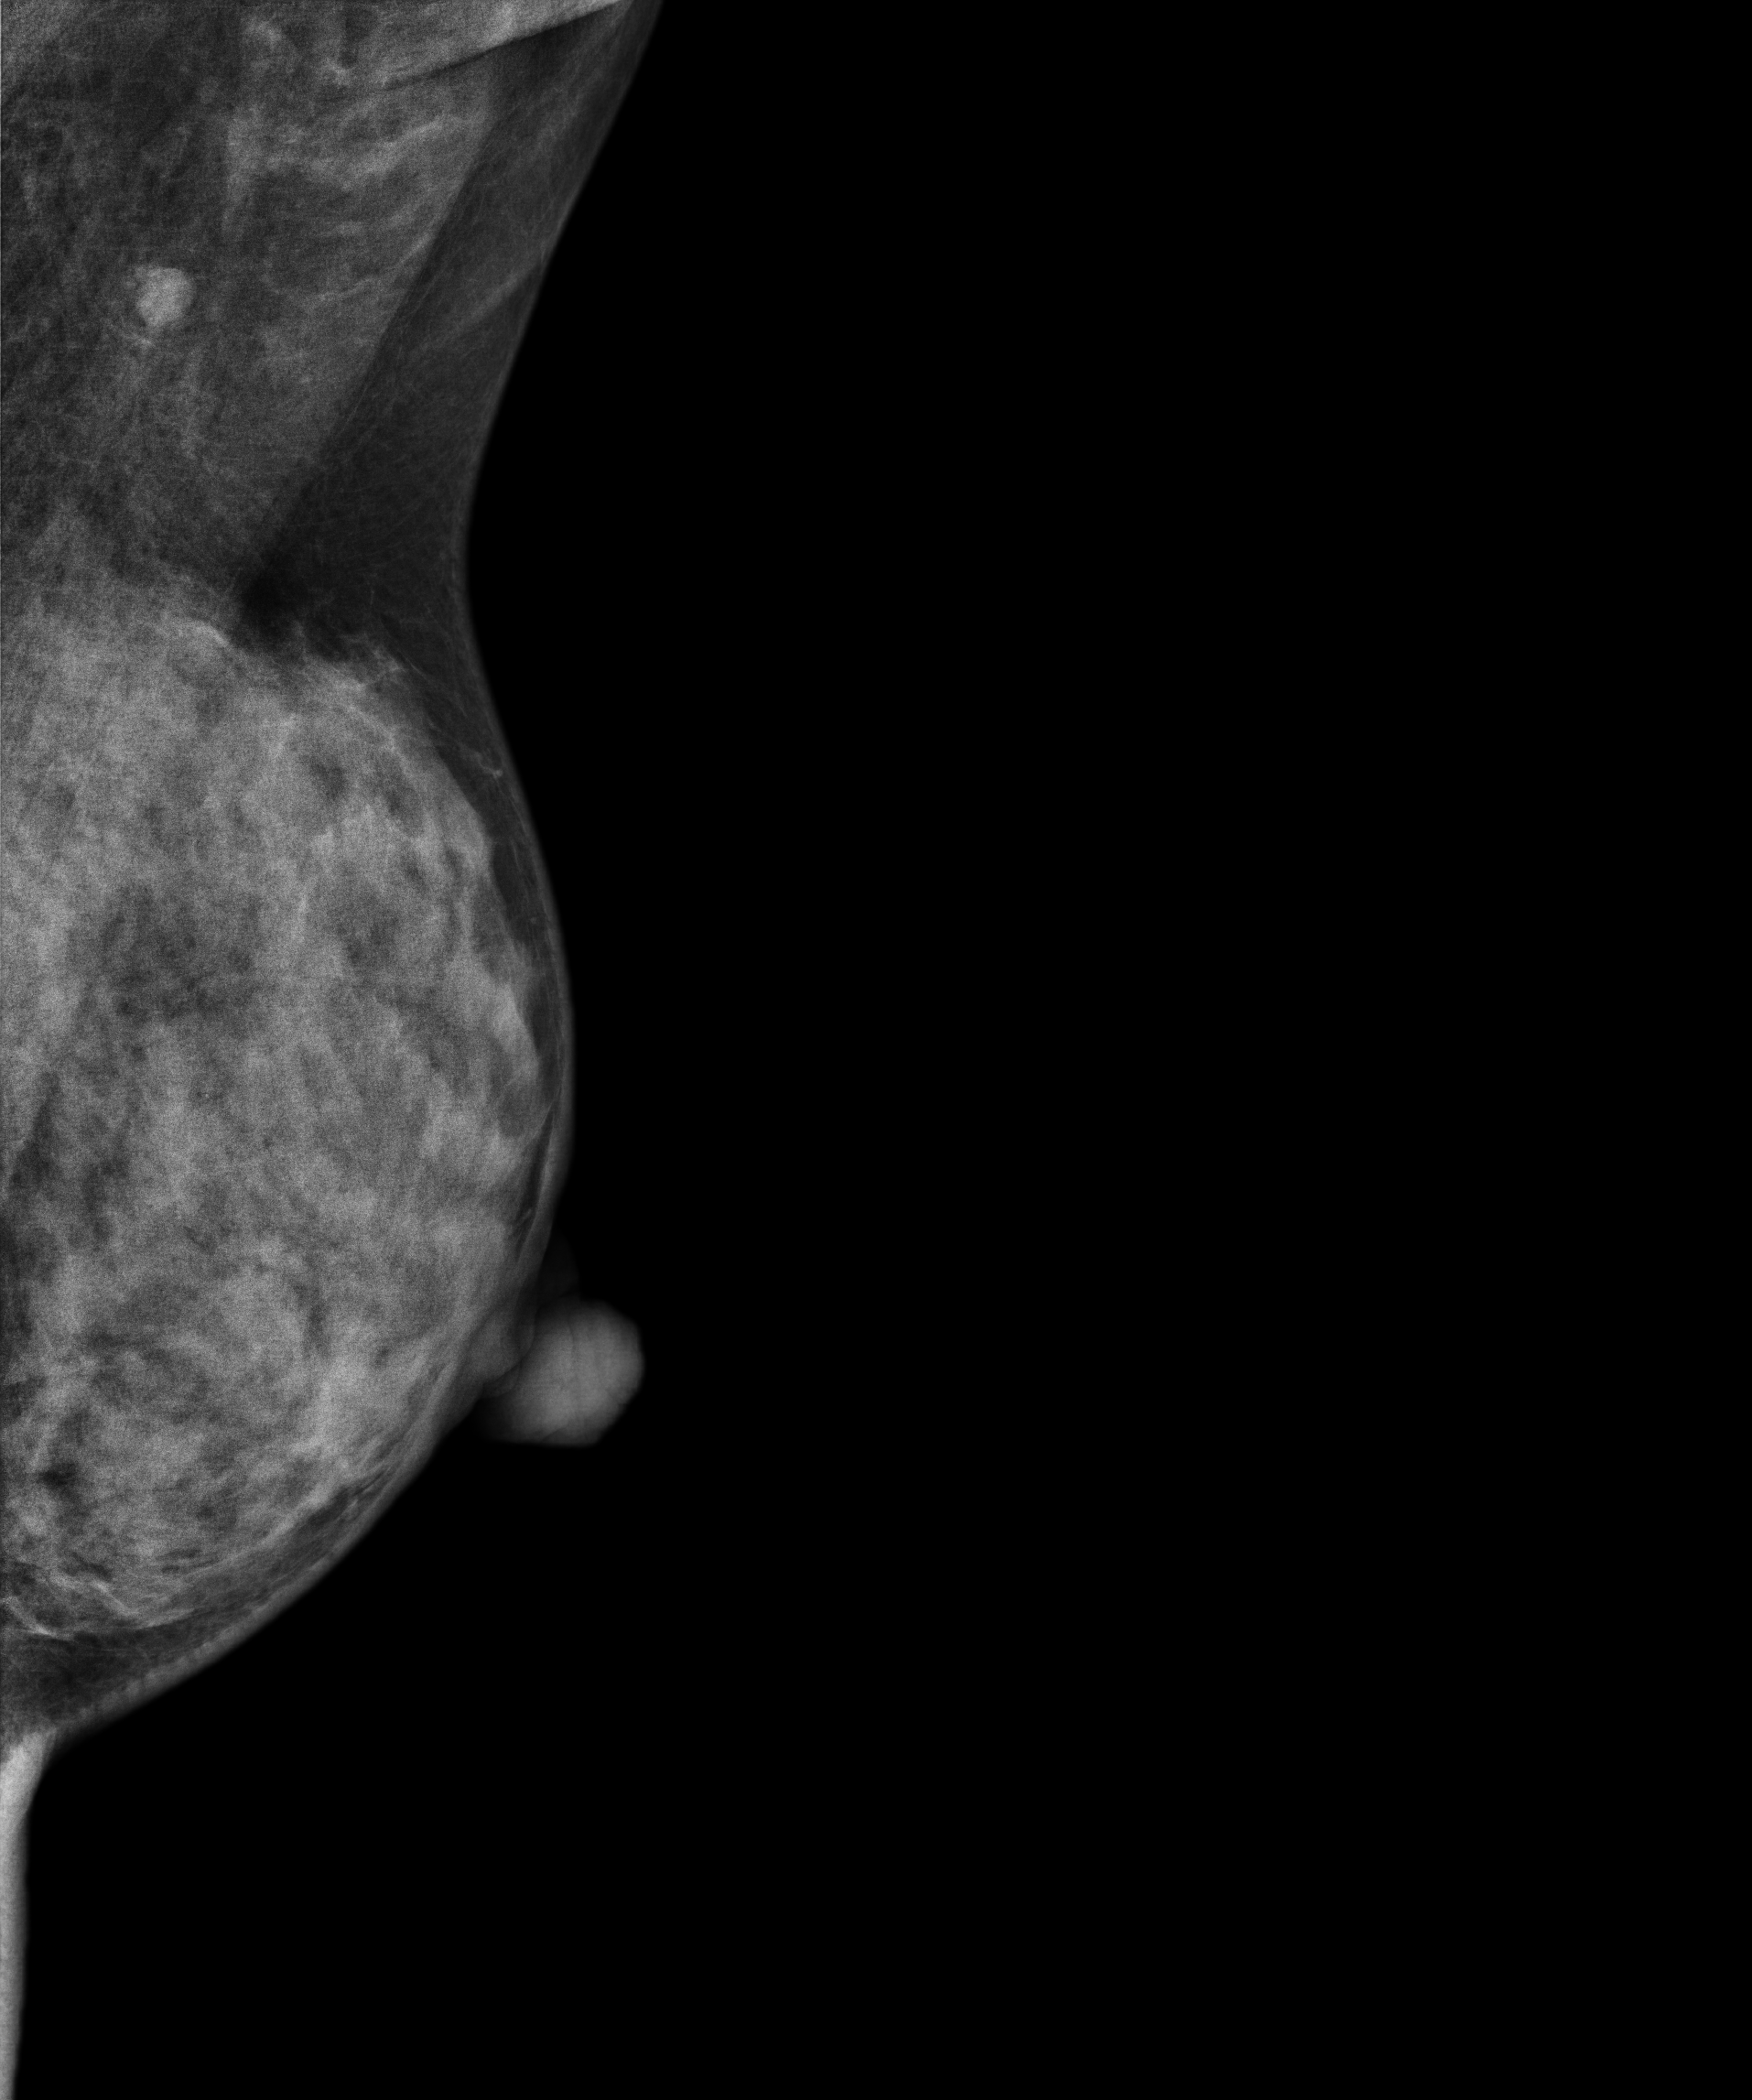
Left-breast mammogram, MLO. 39 y/o patient.
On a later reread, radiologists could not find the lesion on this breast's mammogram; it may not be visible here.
This breast has a mass, histologically confirmed benign.